Mammogram, right breast, MLO view. 41-year-old patient.
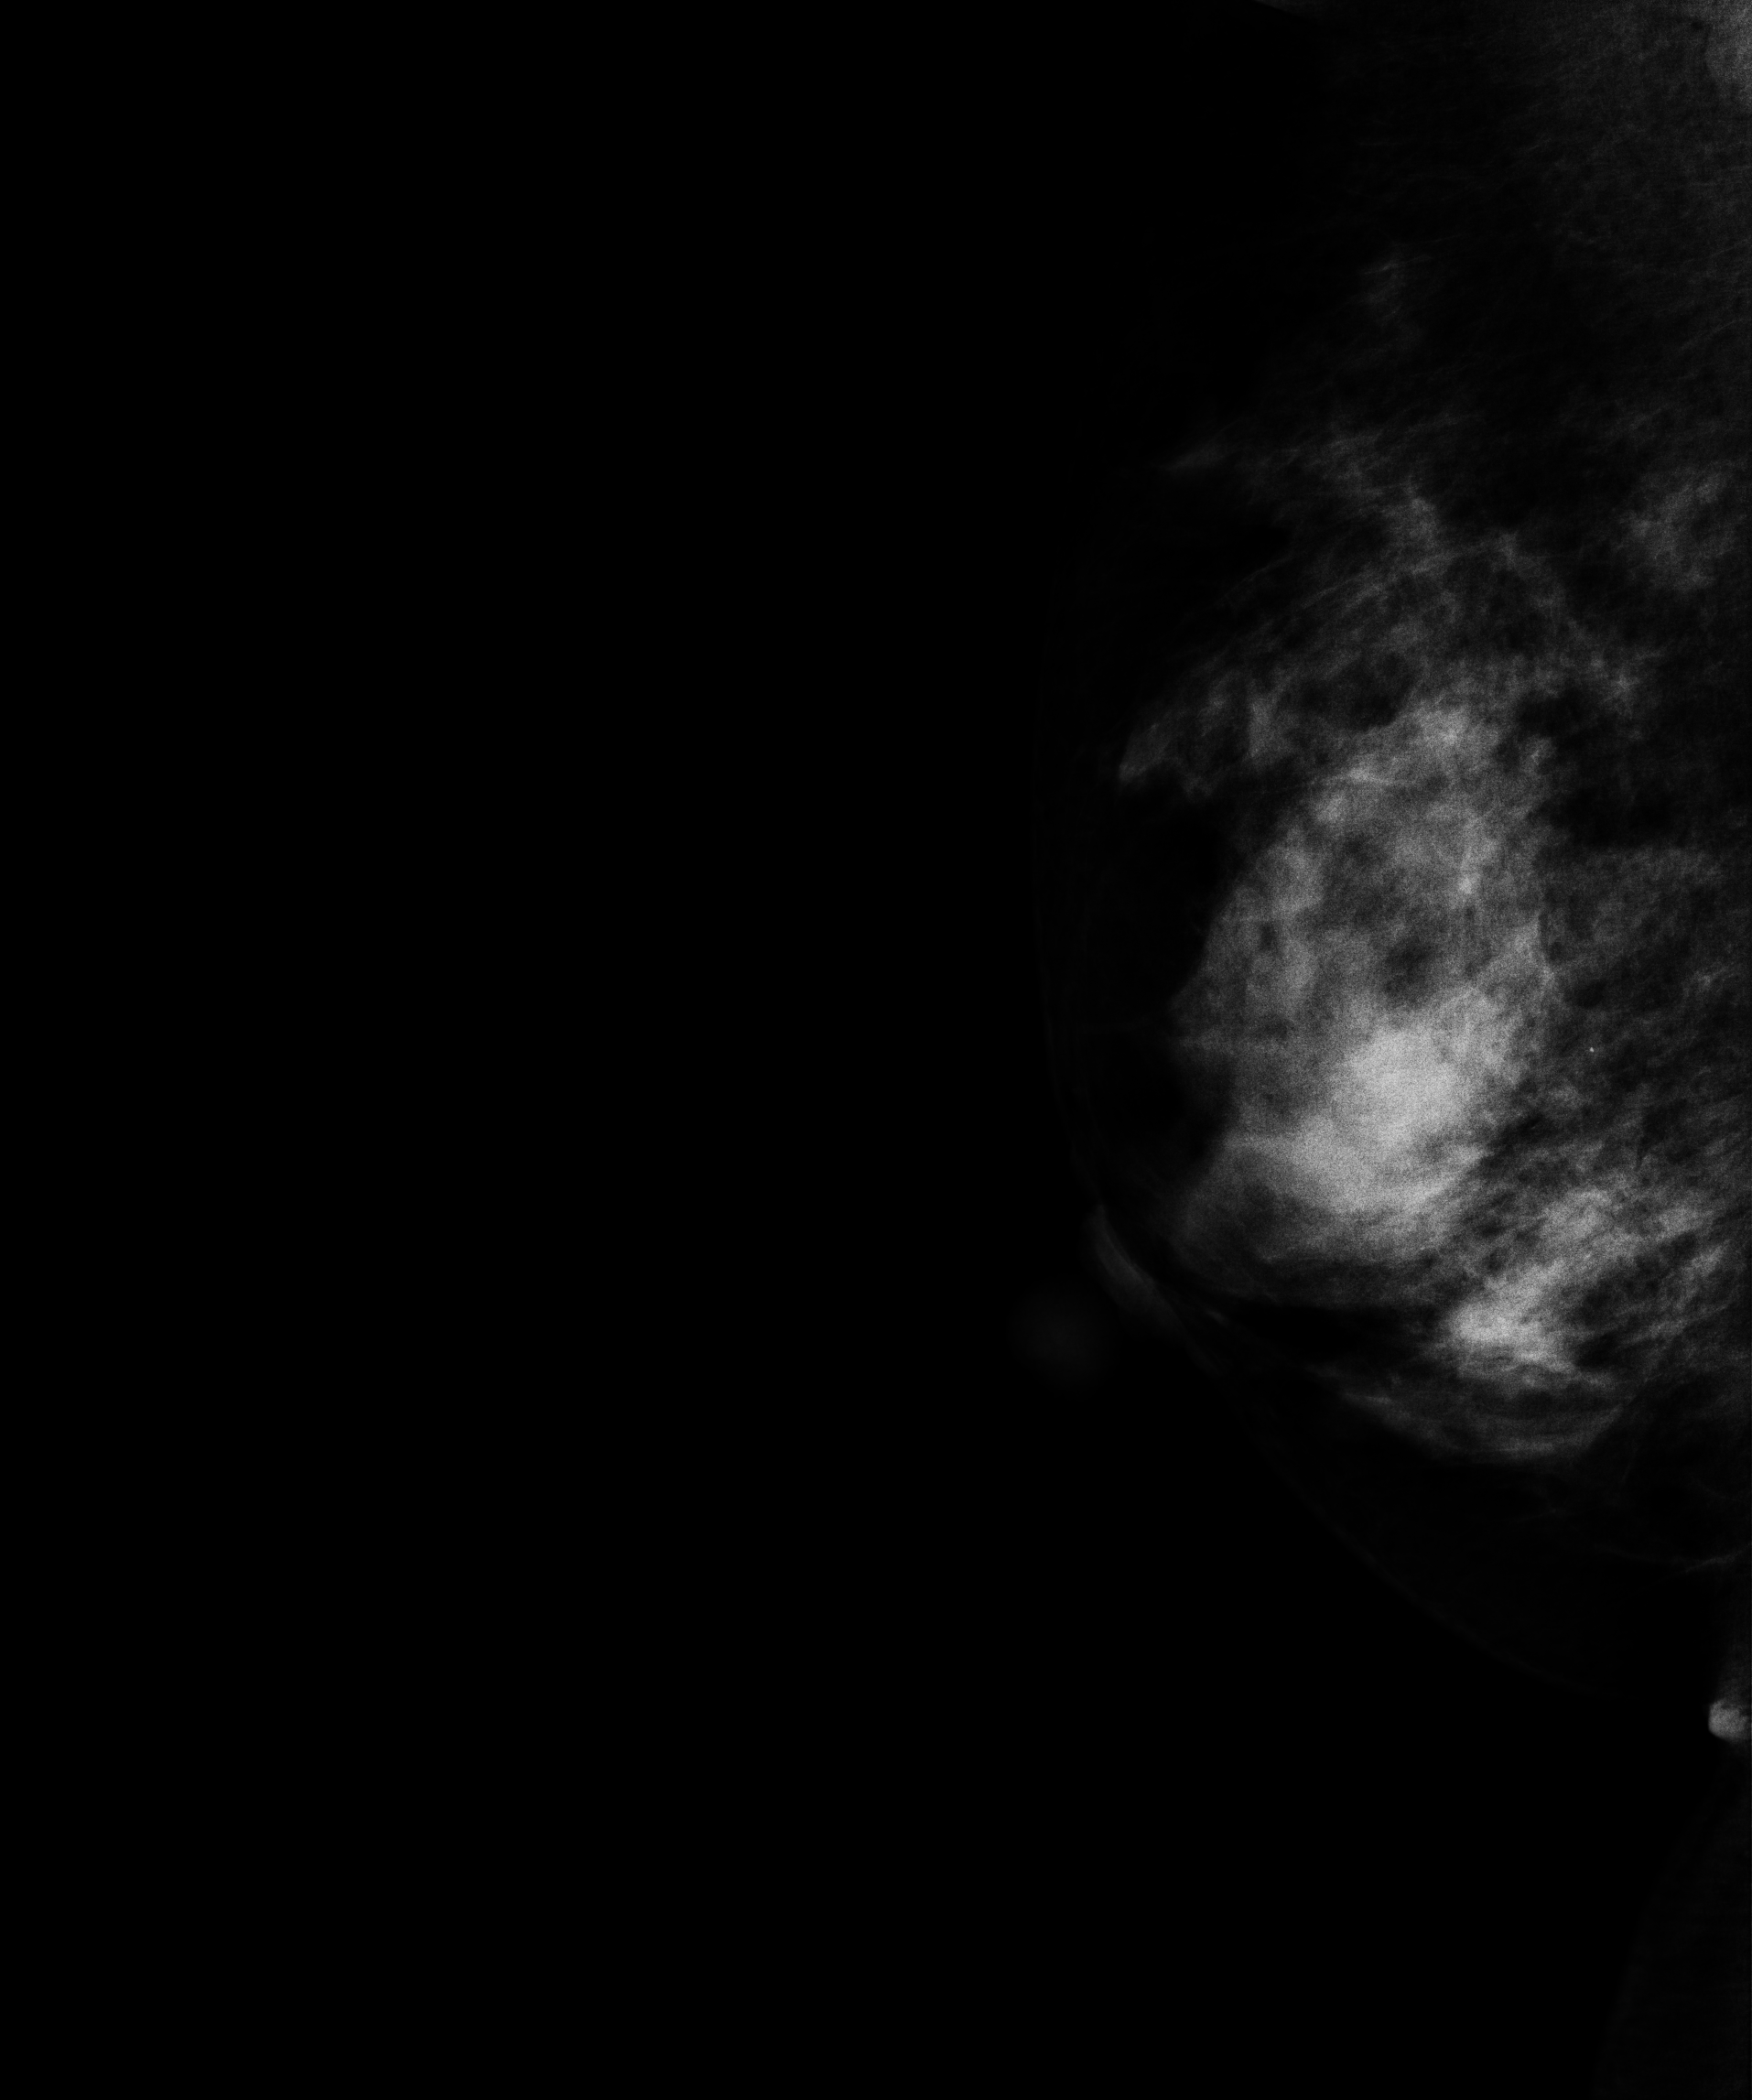
This breast has a mass, biopsy-confirmed malignant. Molecular subtype: luminal B.